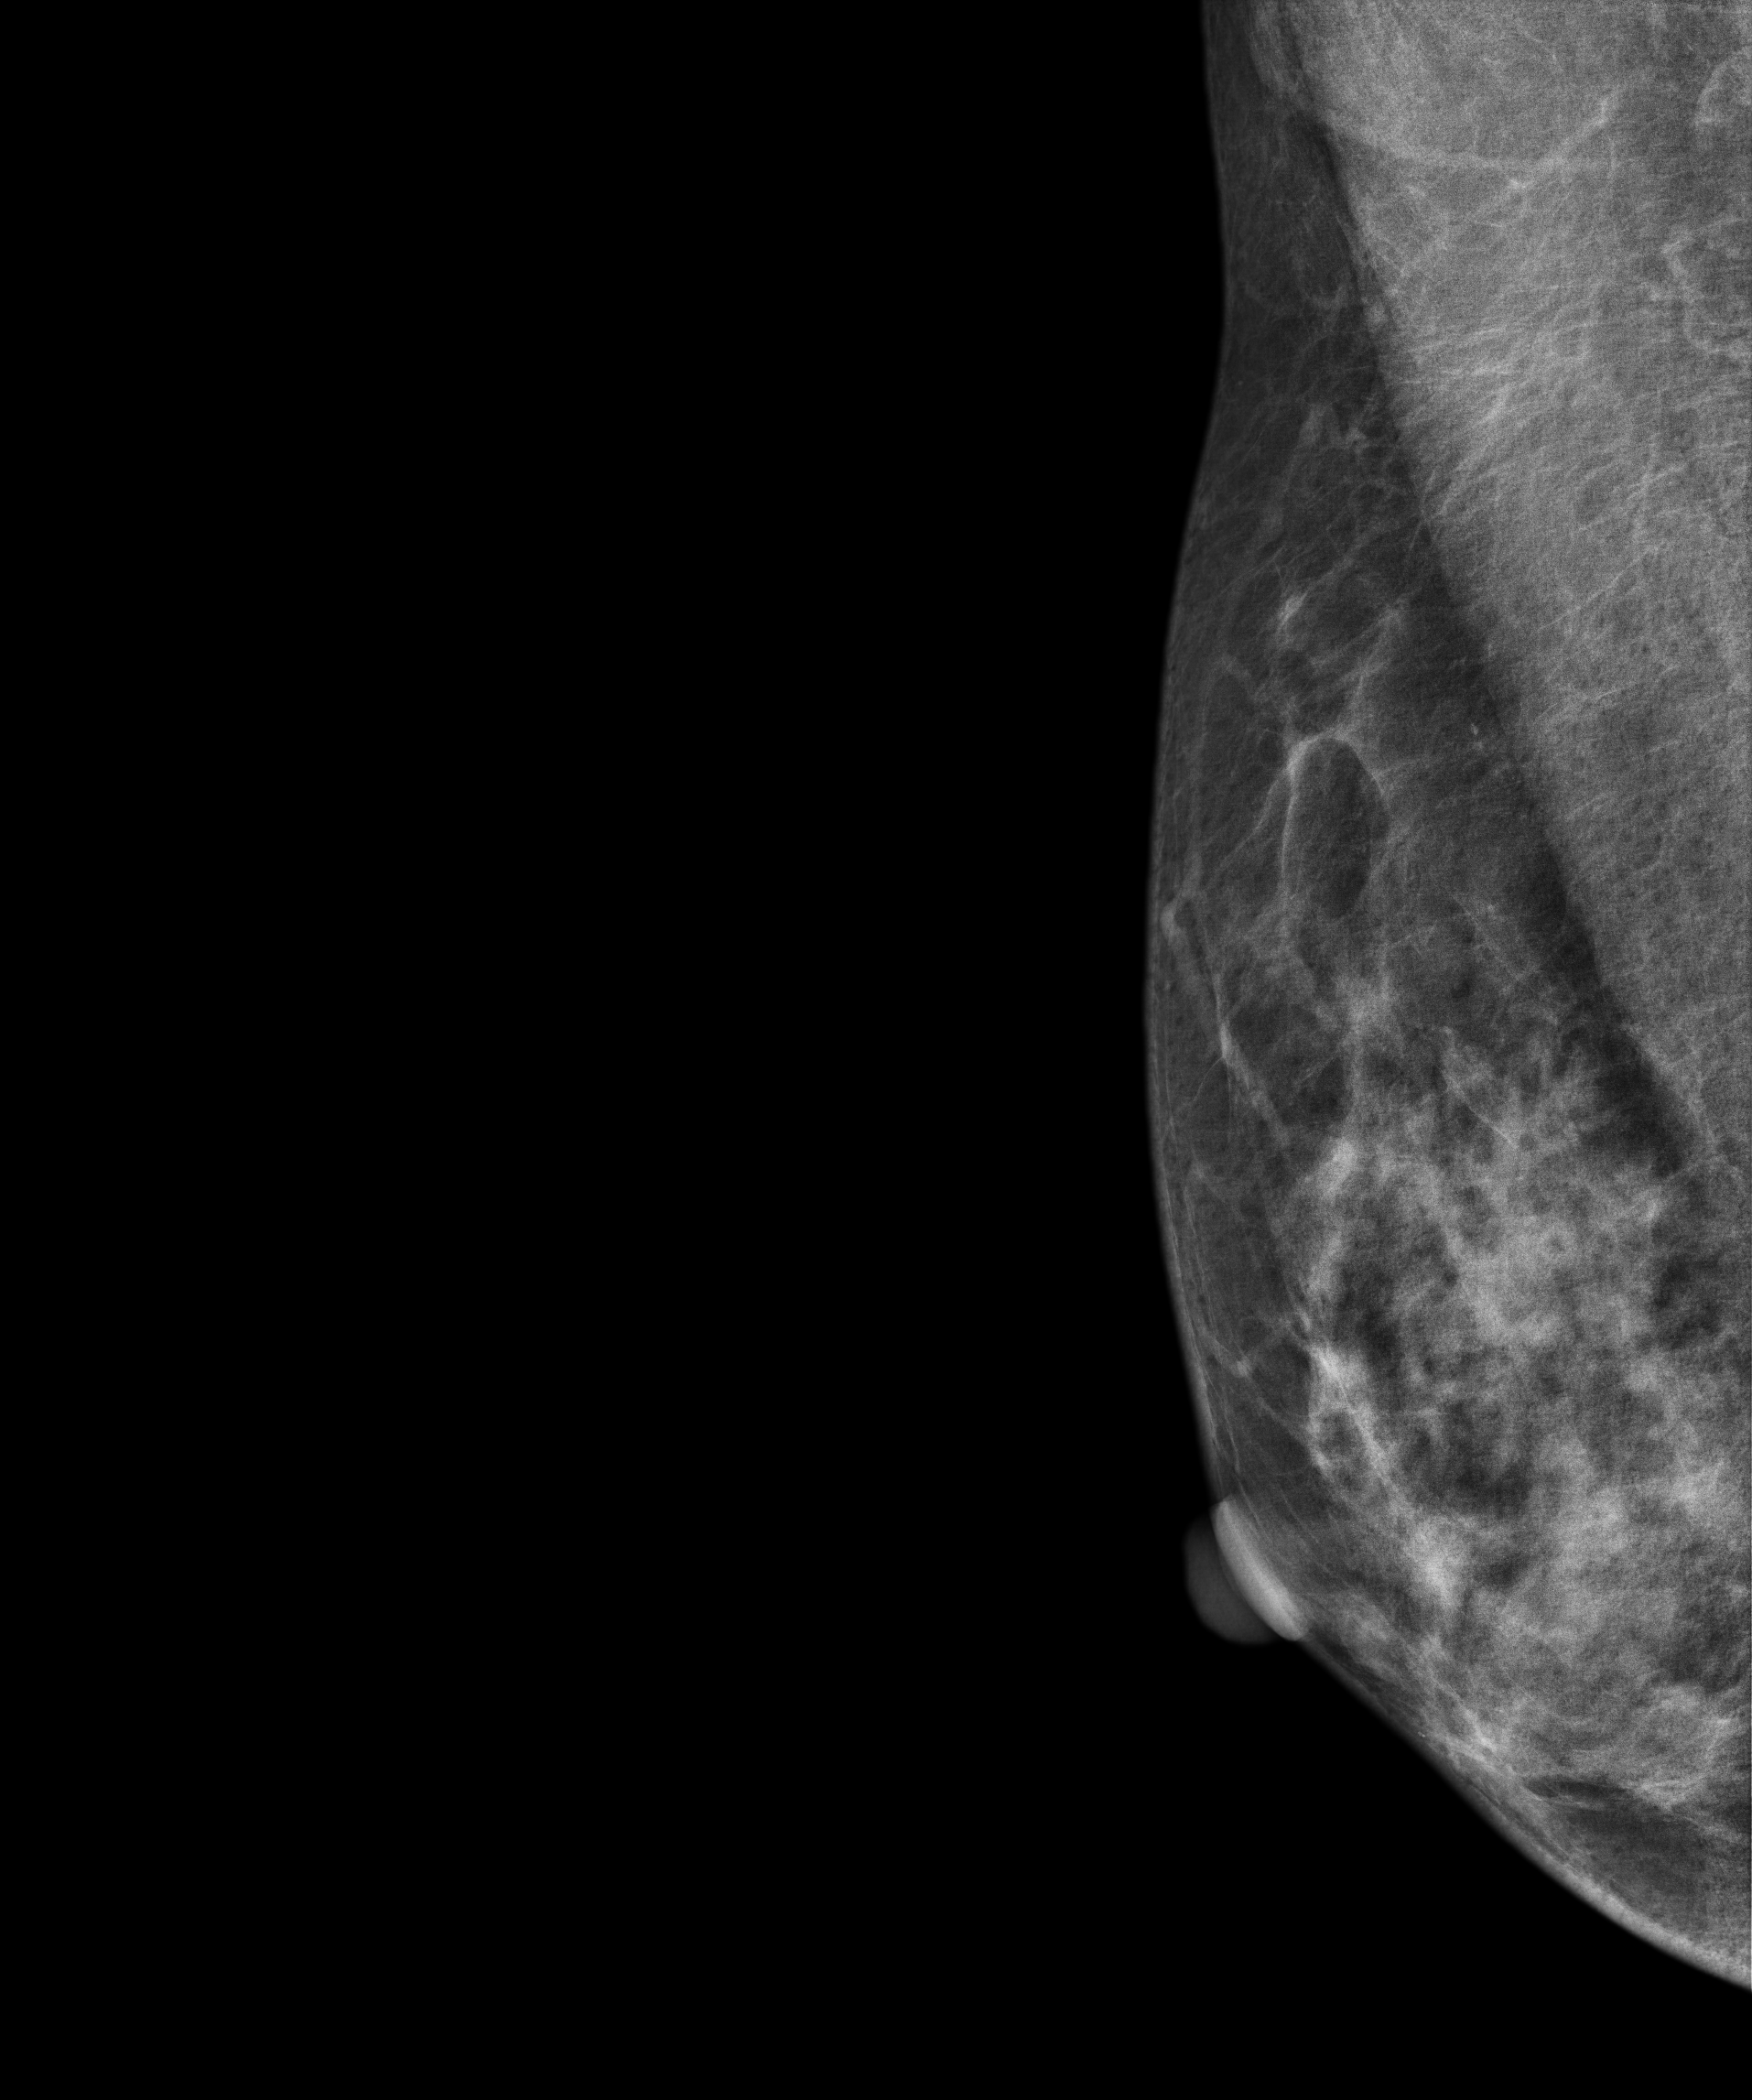
Digital mammography. Right breast, medio-lateral oblique projection. 43-year-old patient.
Contralateral breast — no documented abnormality on this side.